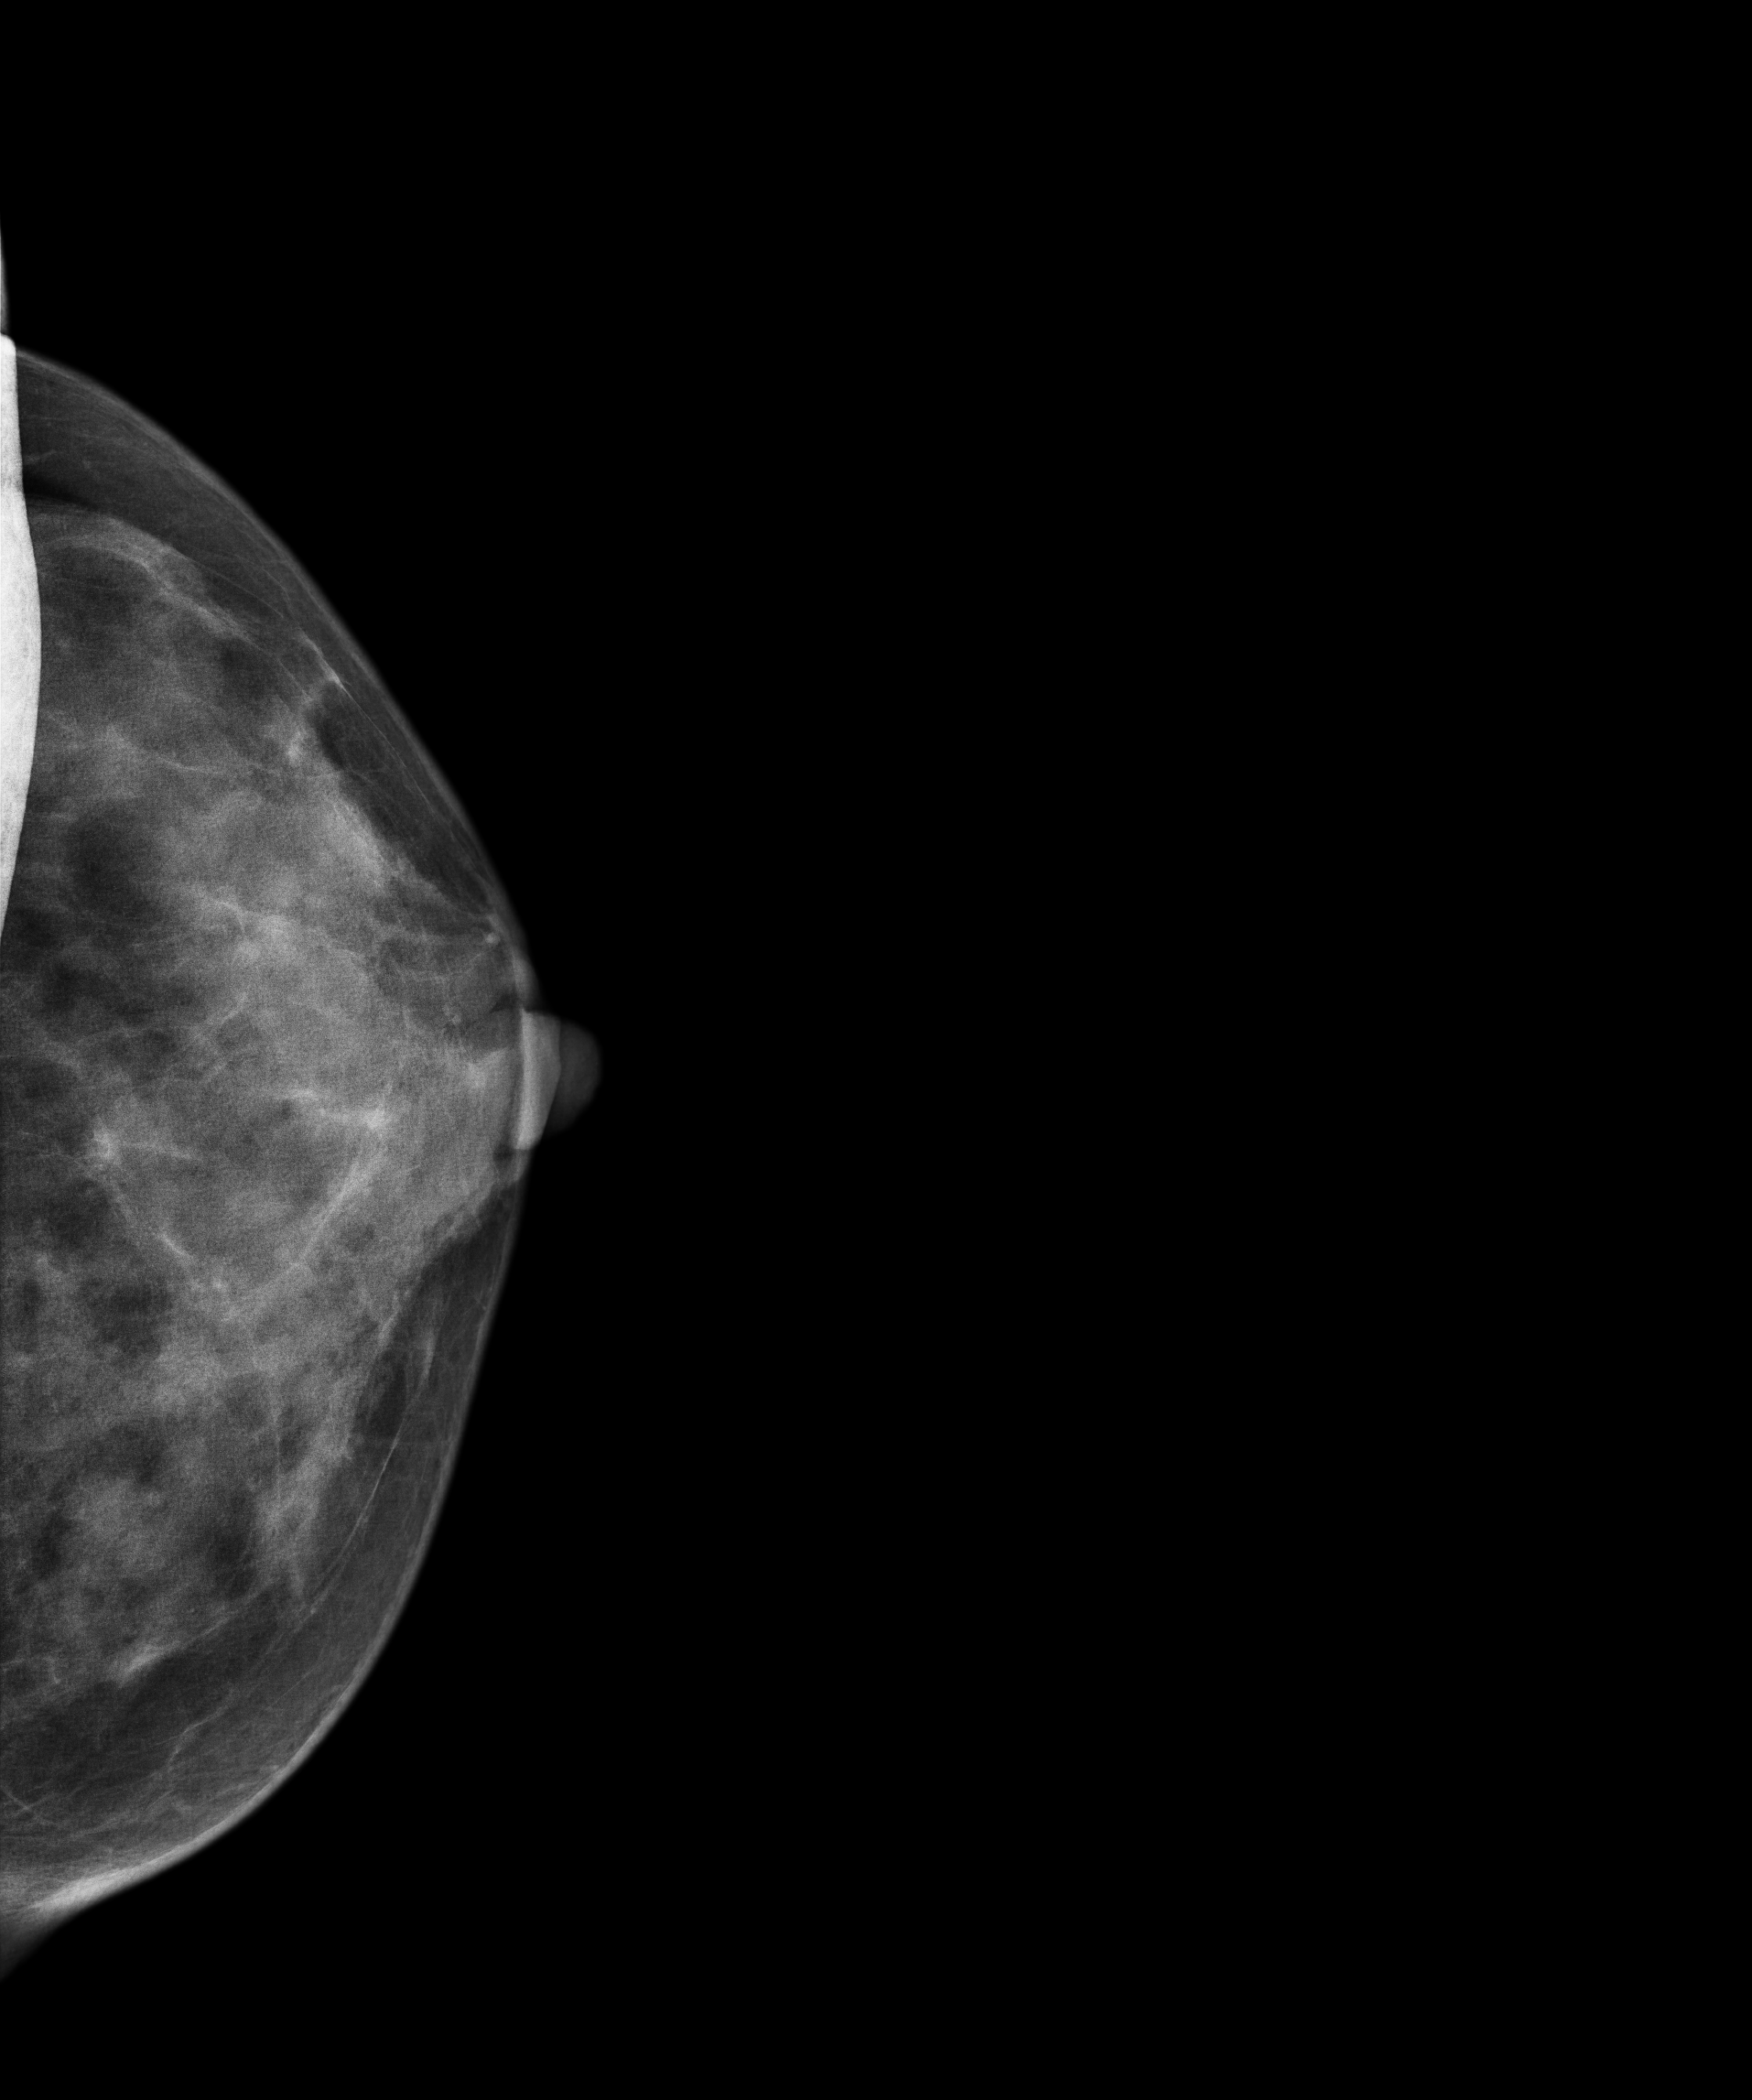
Mammogram, left breast, CC view. 42-year-old patient.
Contralateral breast — no documented abnormality on this side.